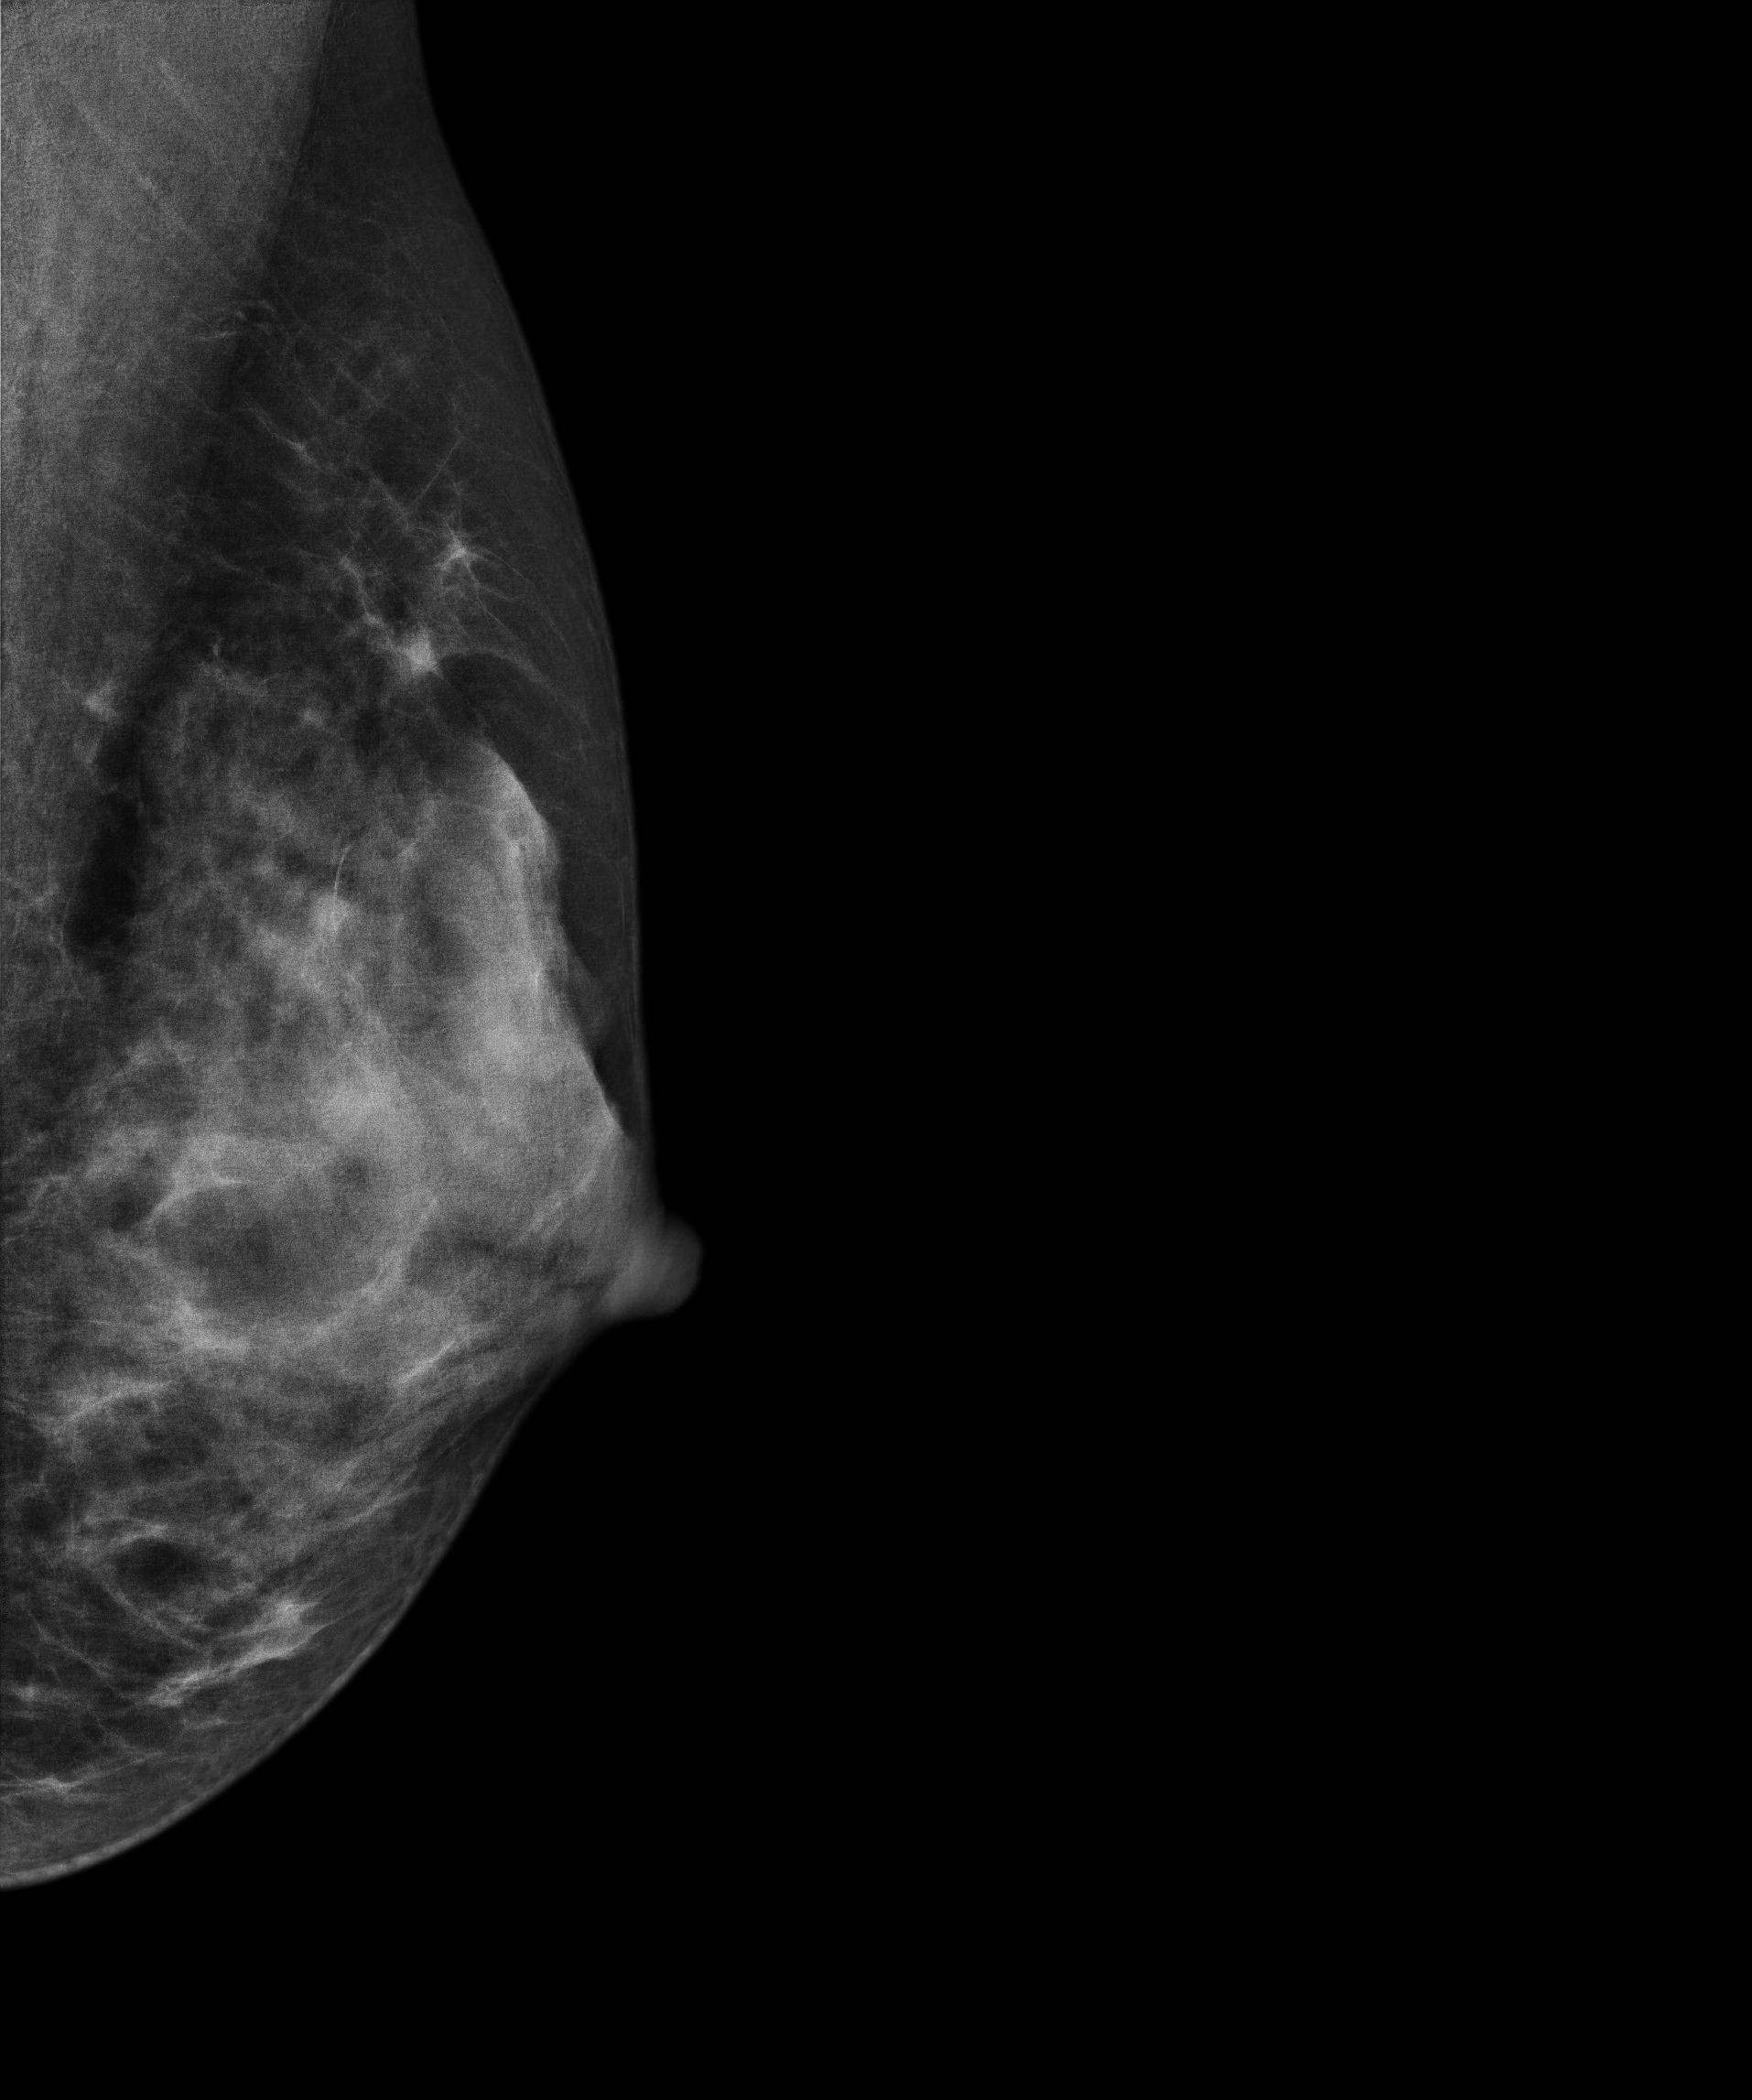
Left-breast mammogram, MLO. Patient age 34.
Contralateral breast — no documented abnormality on this side.